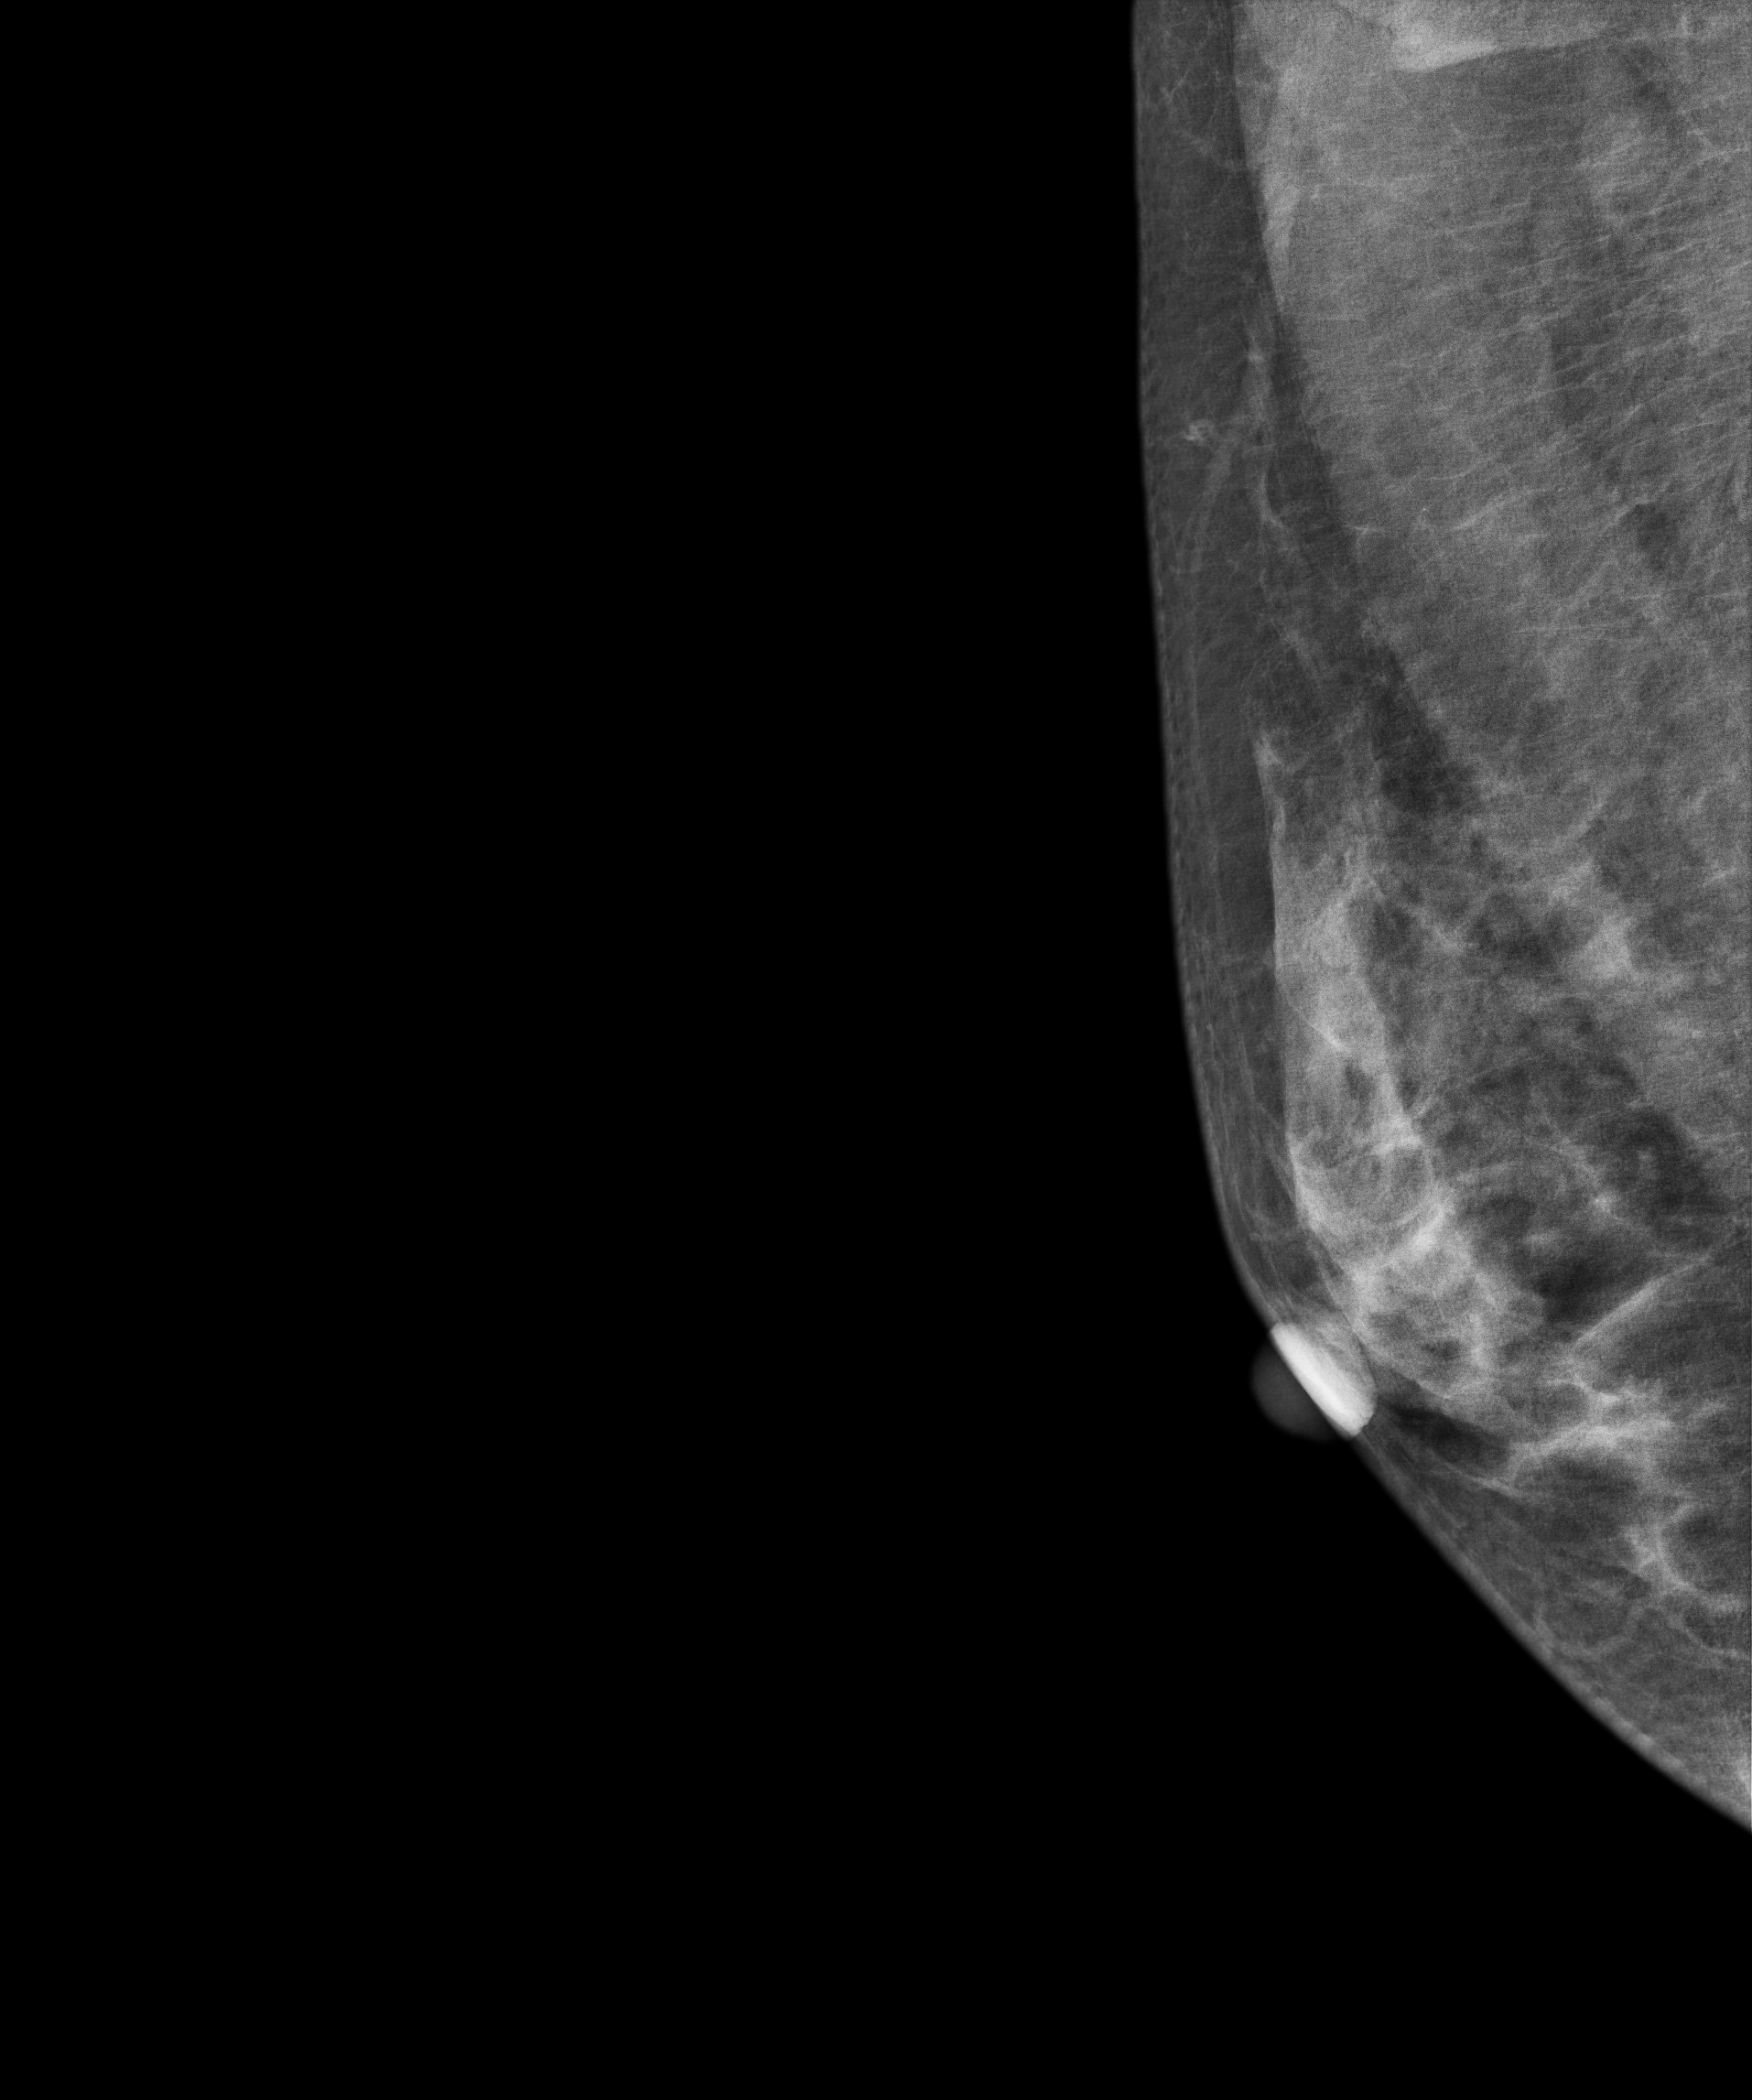
Digital mammography. Right breast, medio-lateral oblique projection. 34-year-old patient.
Contralateral breast — no documented abnormality on this side.